Mammogram, left breast, cranio-caudal view. 40-year-old patient.
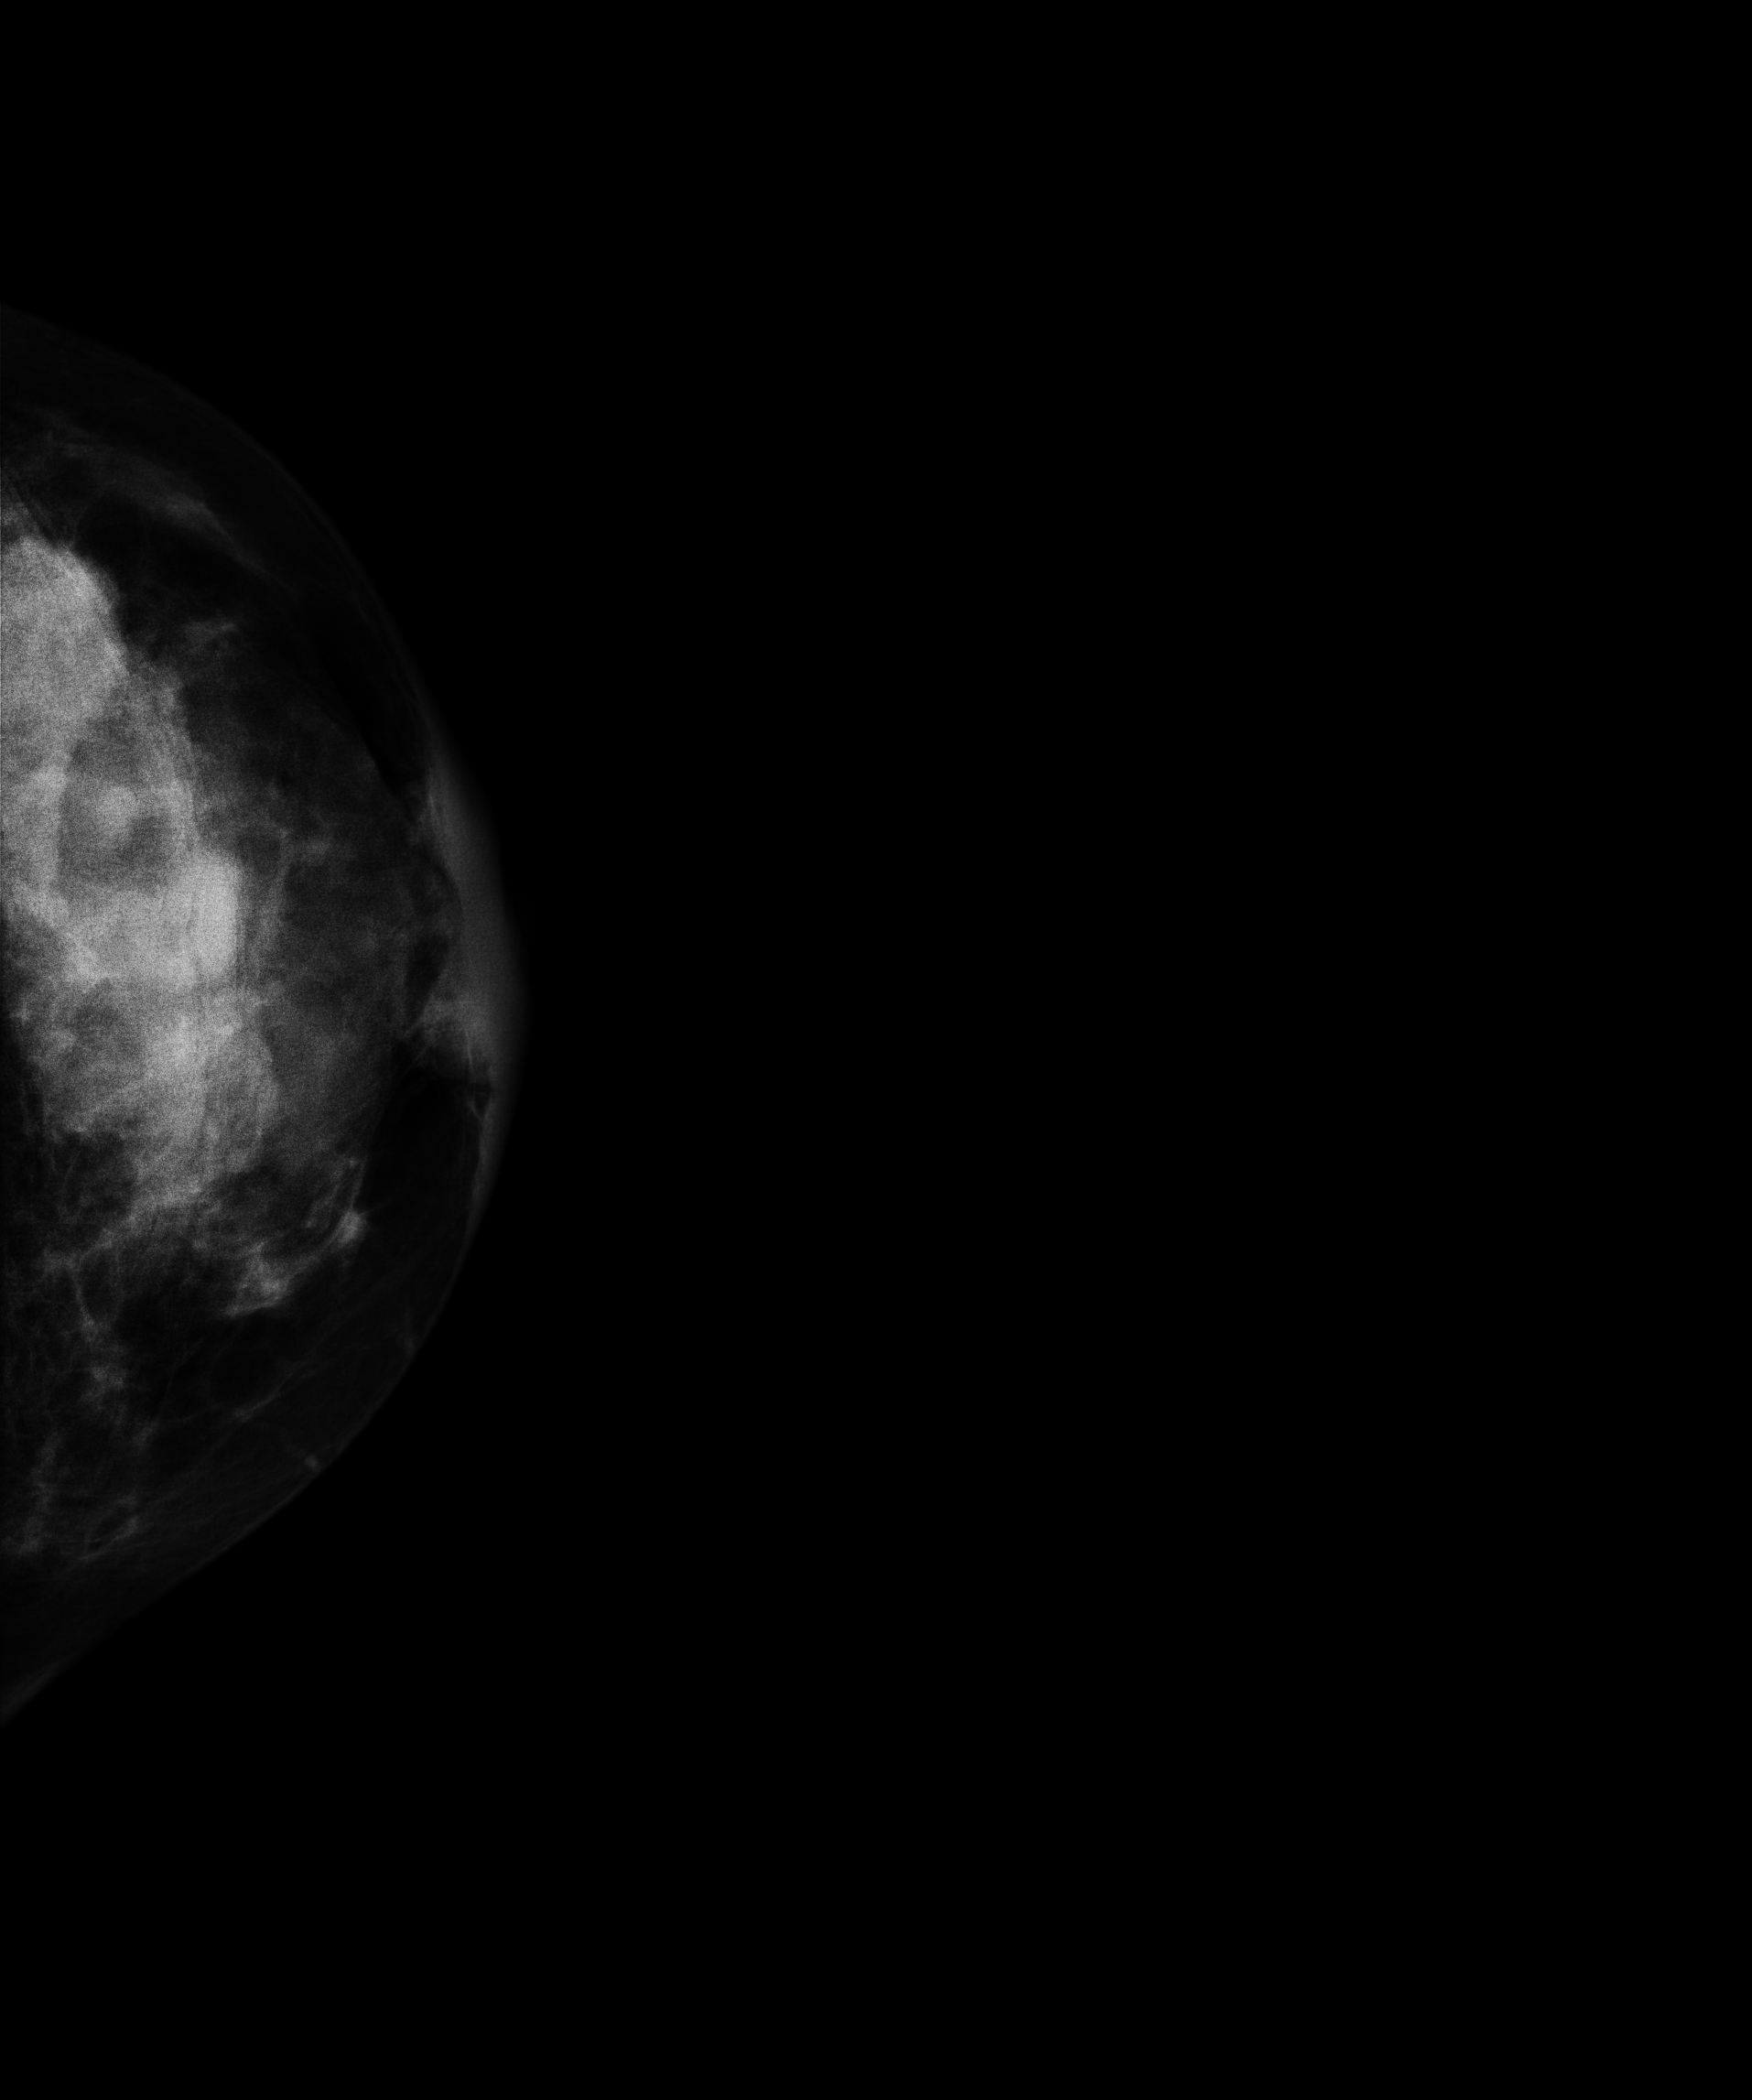
This breast has a mass, biopsy-proven malignant.